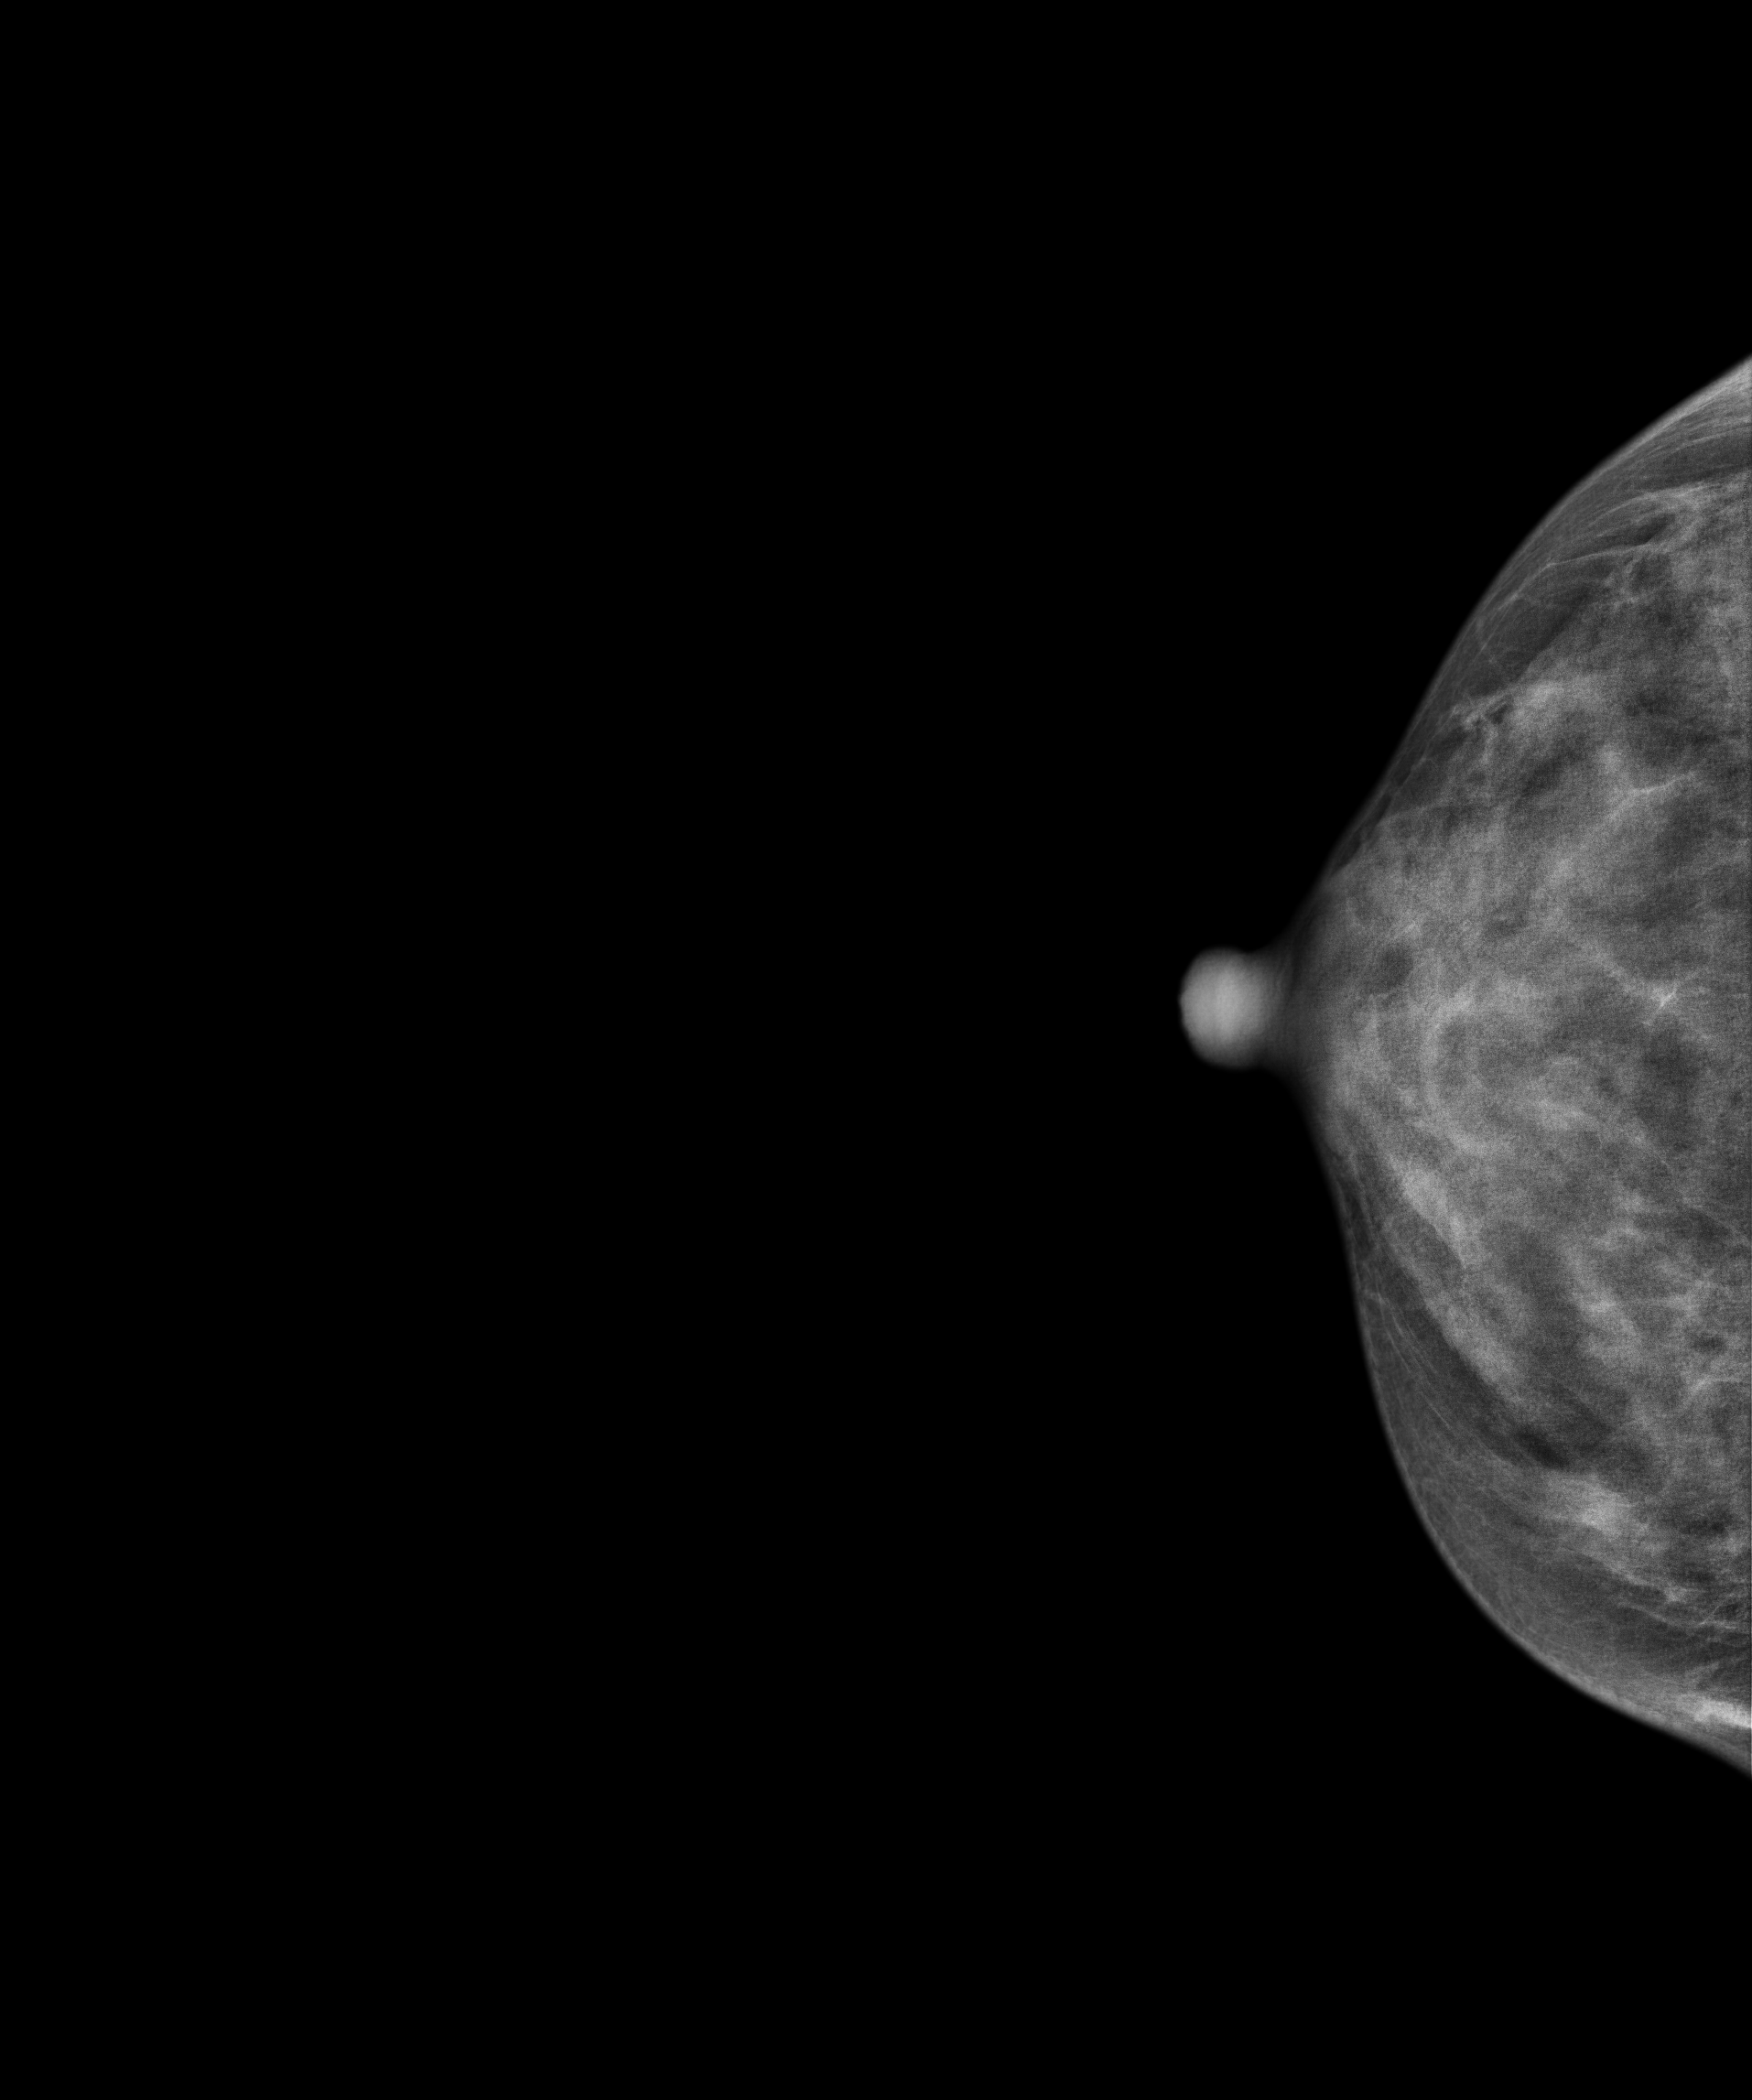
Digital mammography. Right breast, CC projection. Patient age 37.
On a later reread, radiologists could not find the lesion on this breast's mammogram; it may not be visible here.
This breast has a mass, biopsy-confirmed malignant. Molecular subtype: luminal B.